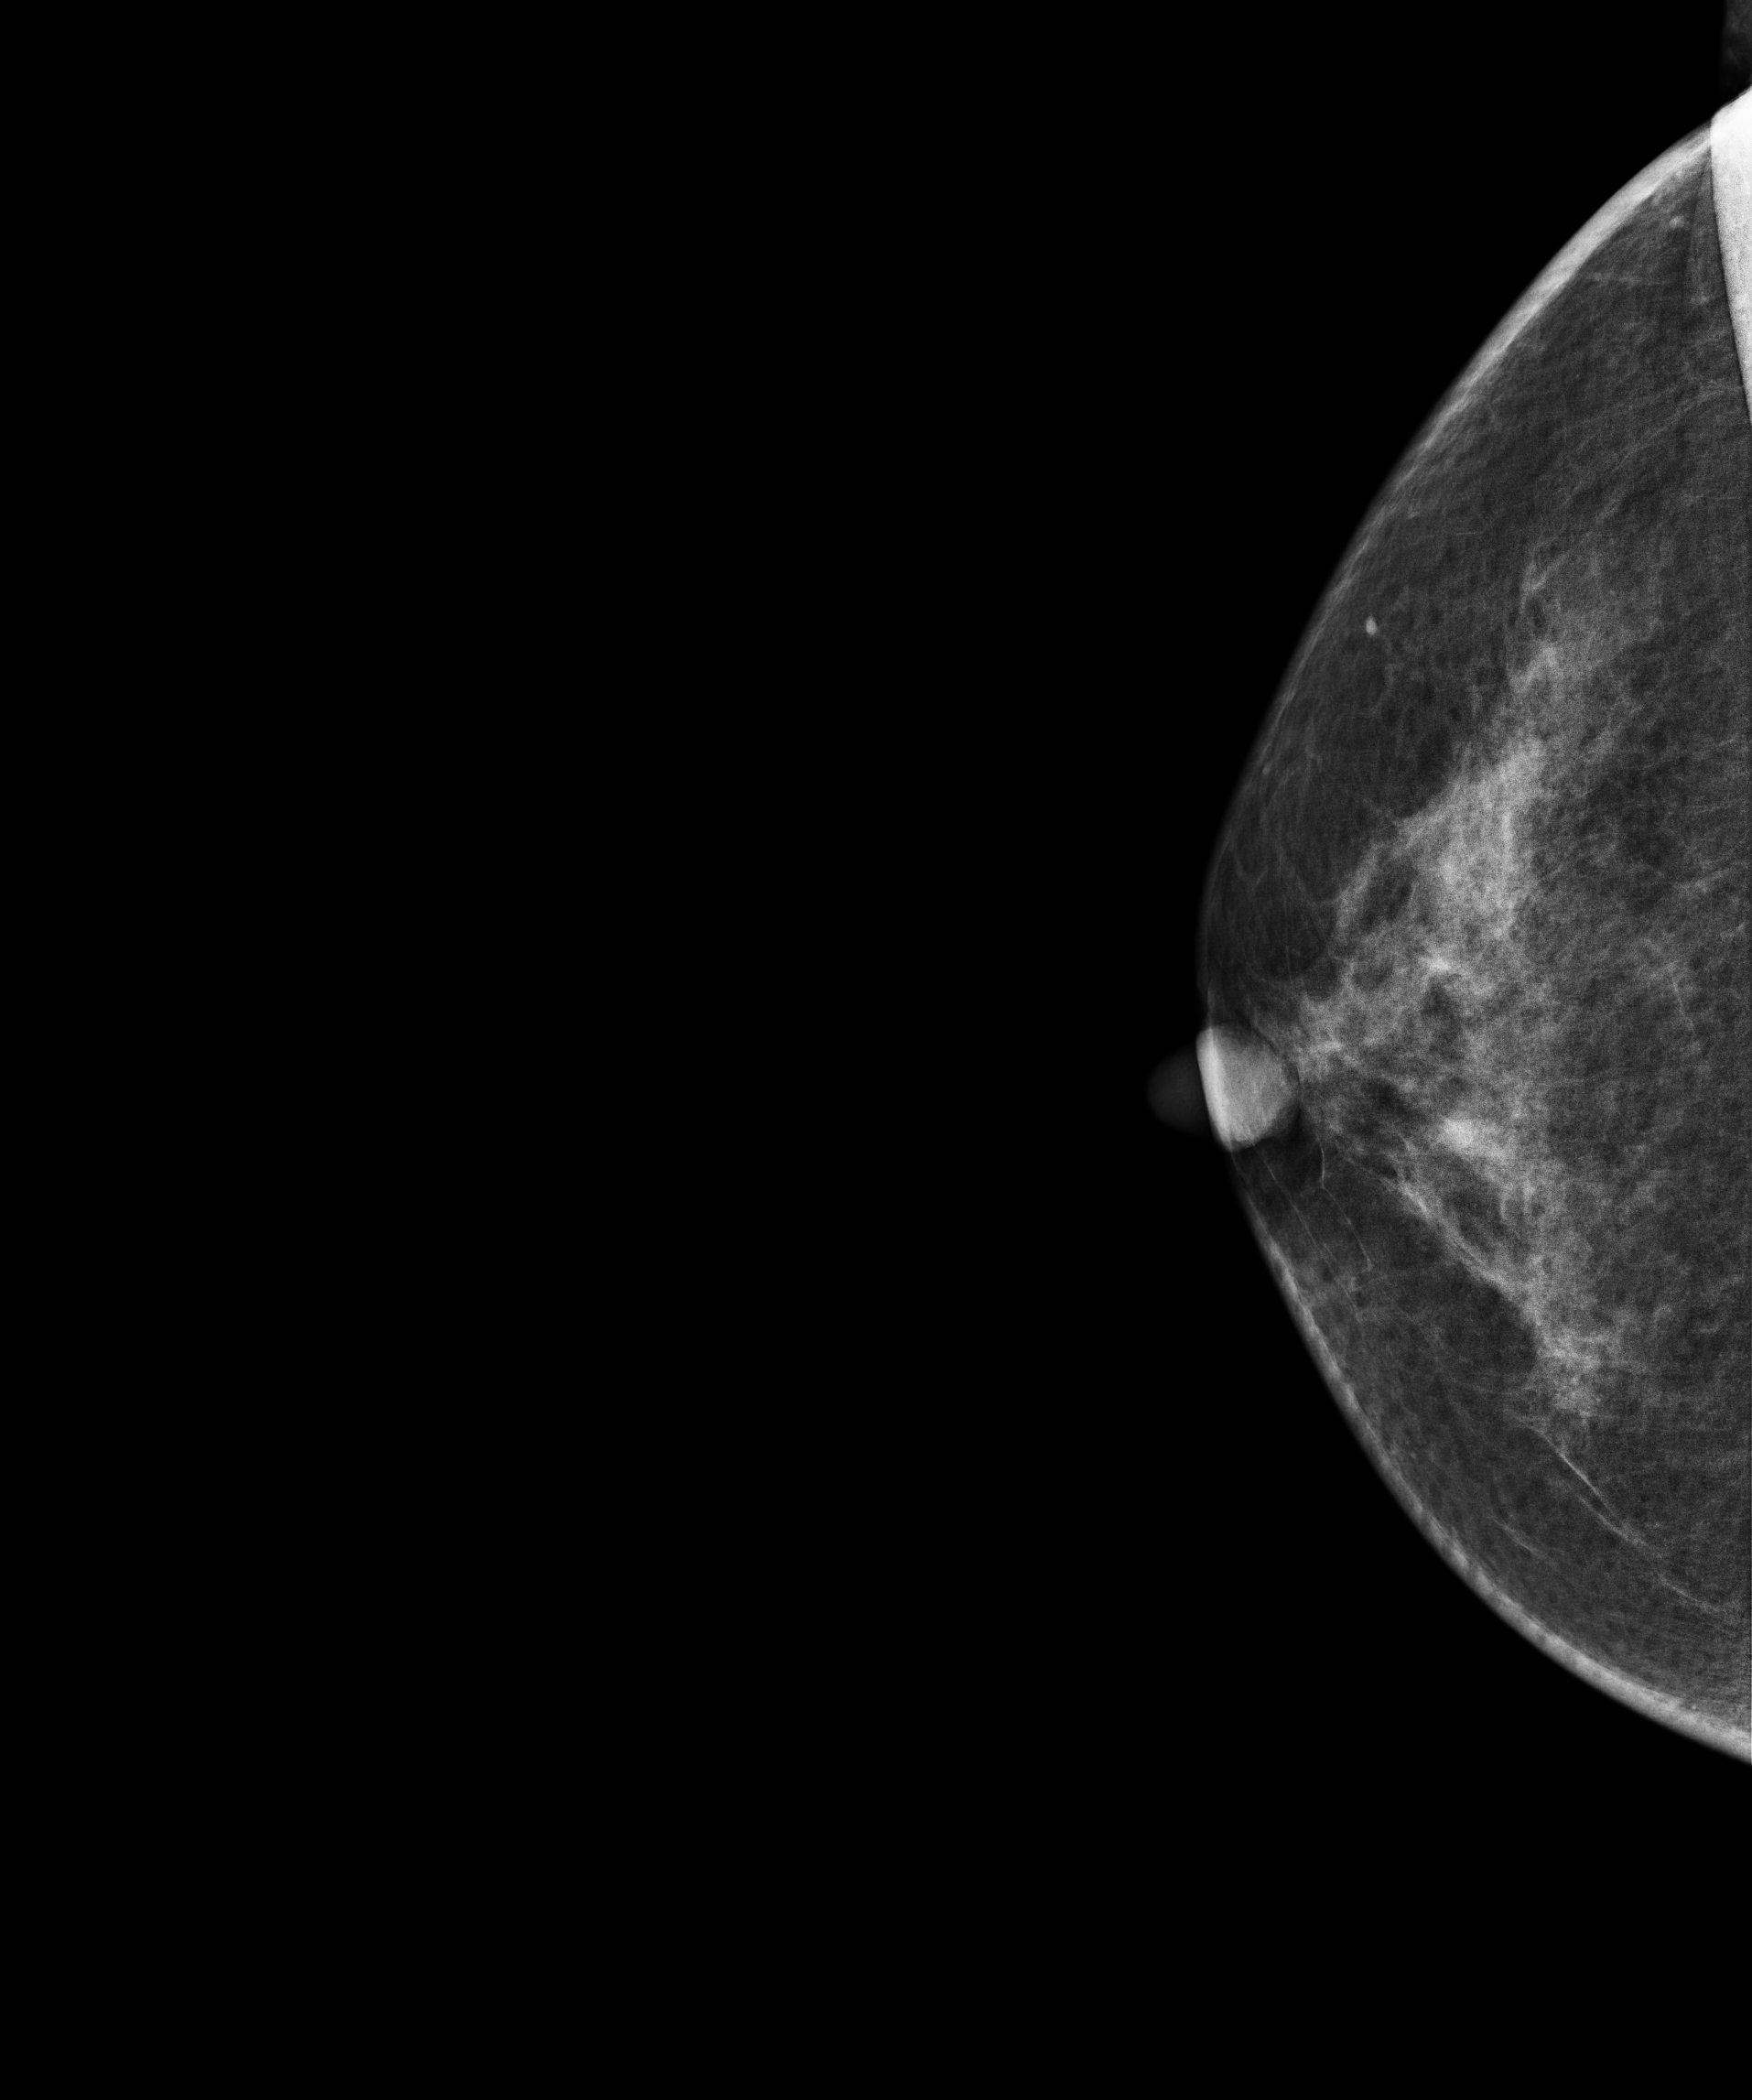
Mammogram — right CC. Patient age 52.
Contralateral breast — no documented abnormality on this side.